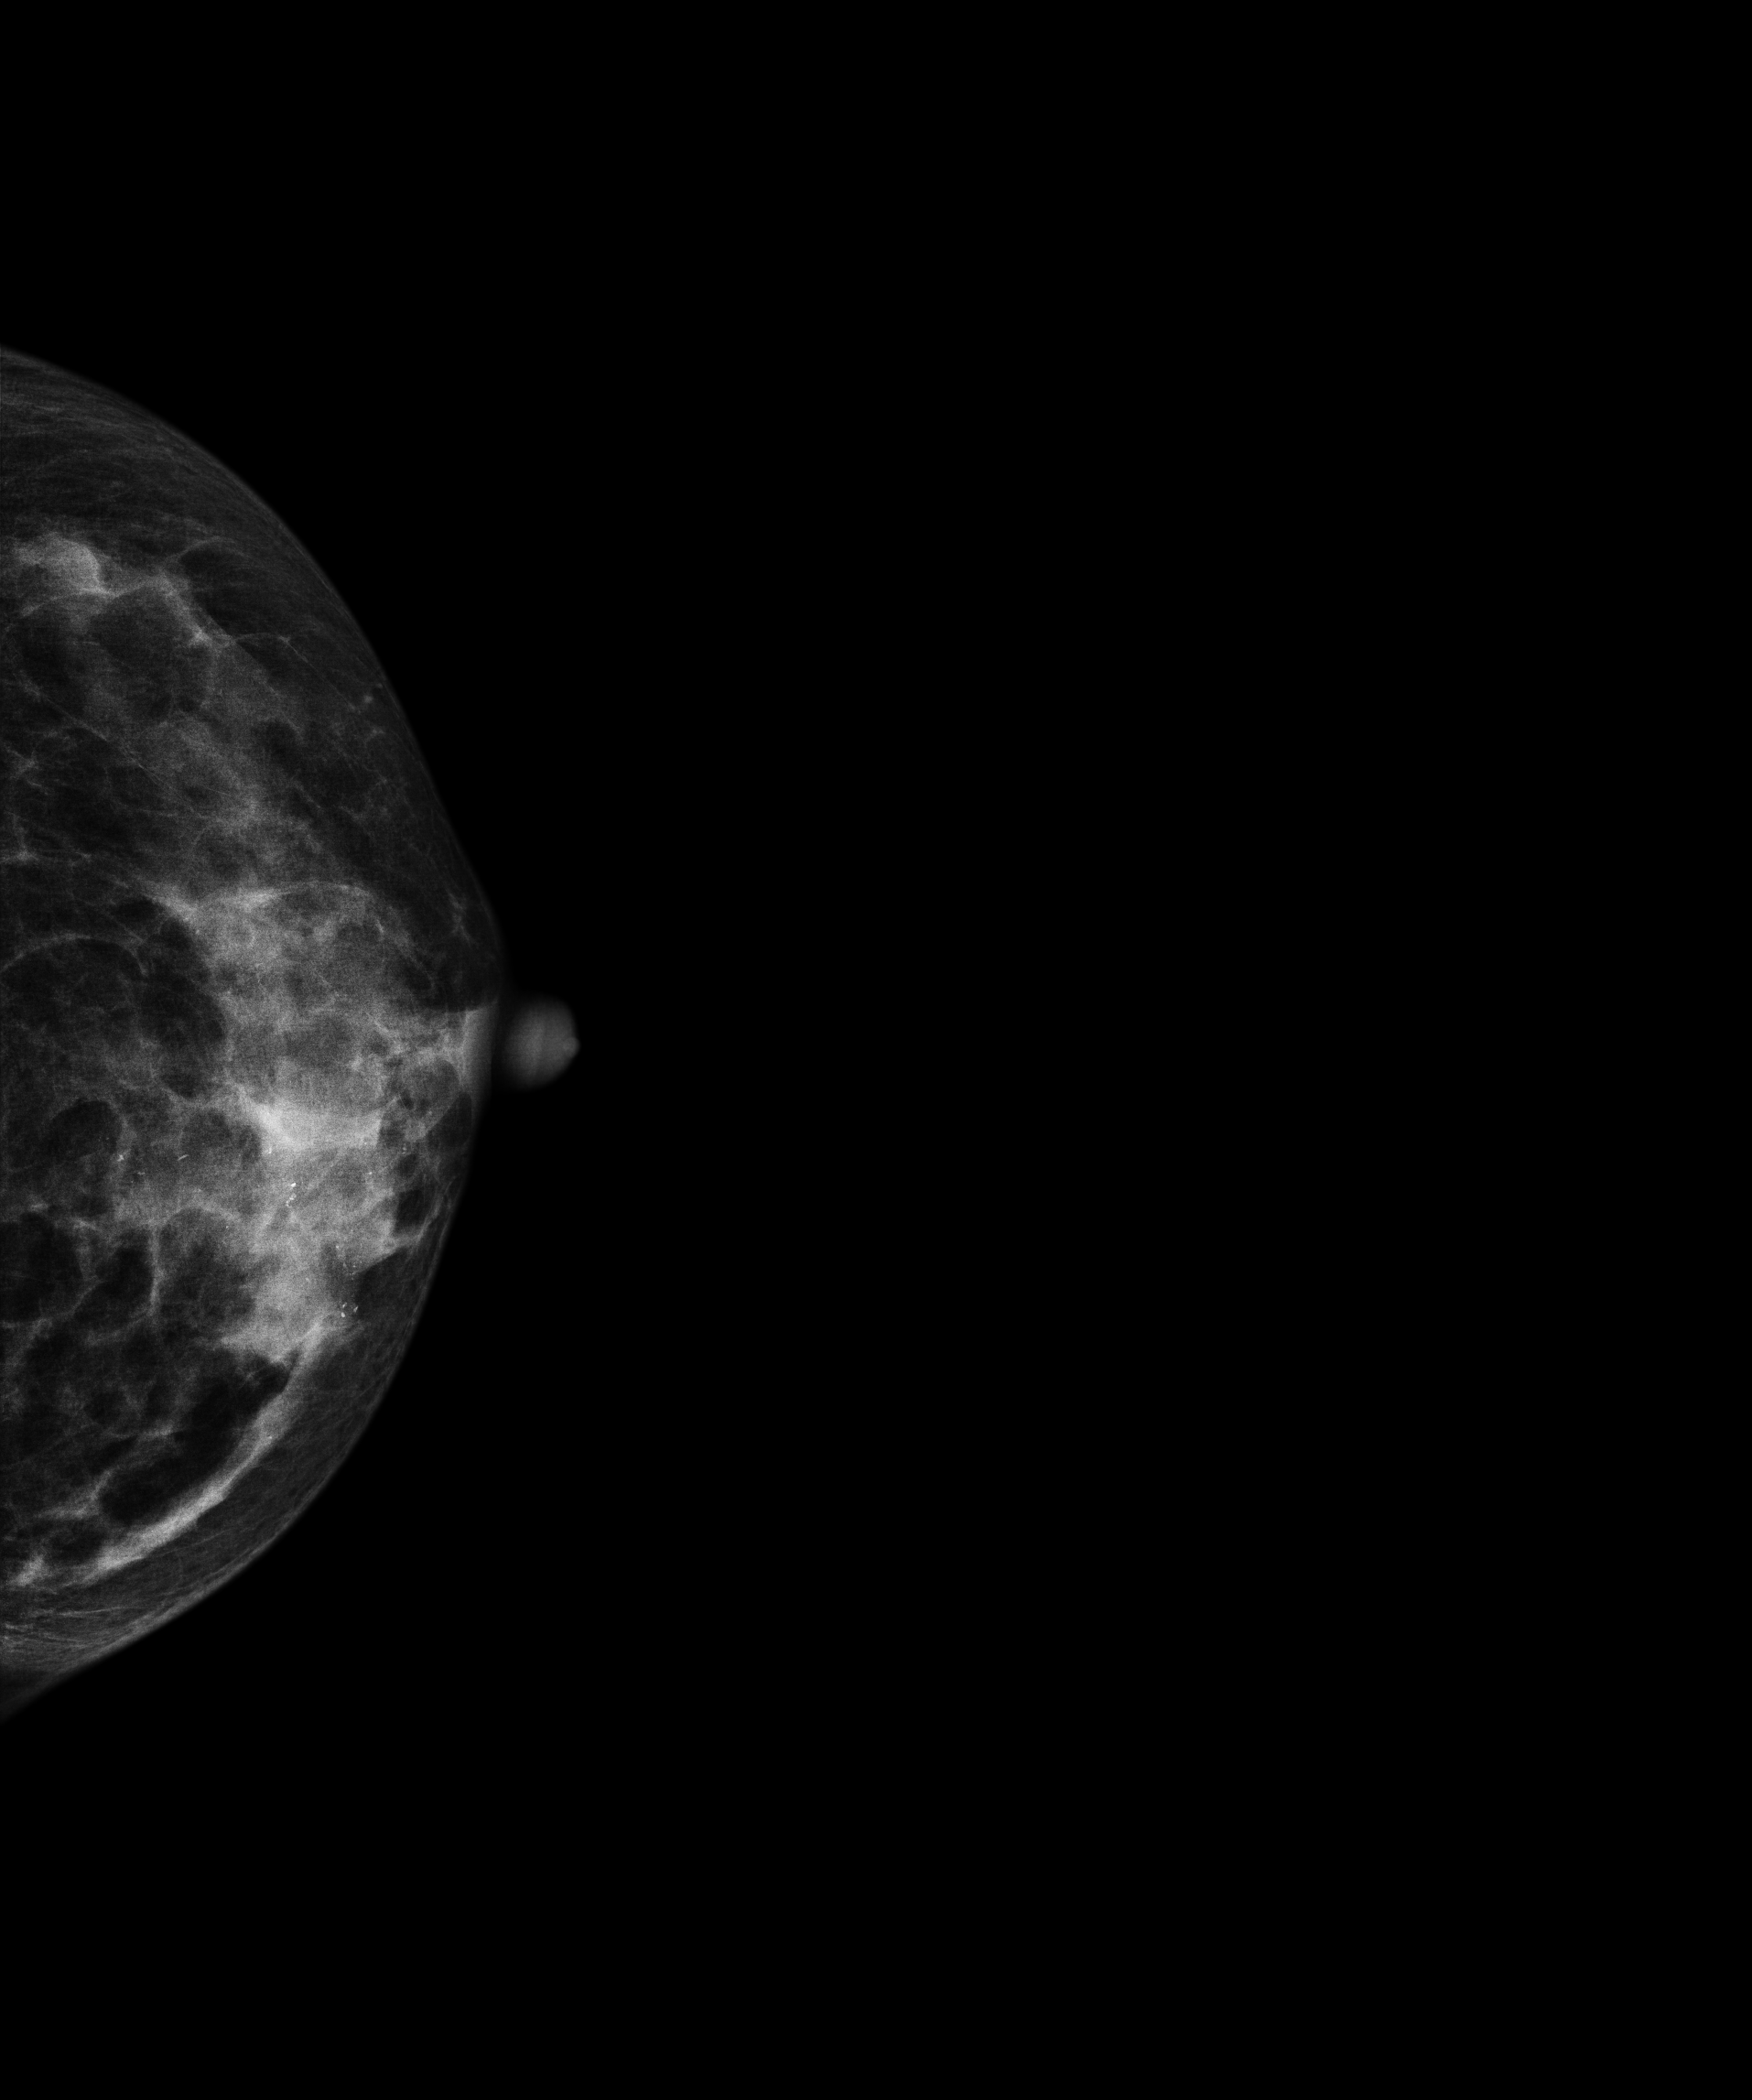
Digital mammography. Left breast, CC projection. 54 y/o patient.
This breast has a mass and calcifications, histologically confirmed malignant.